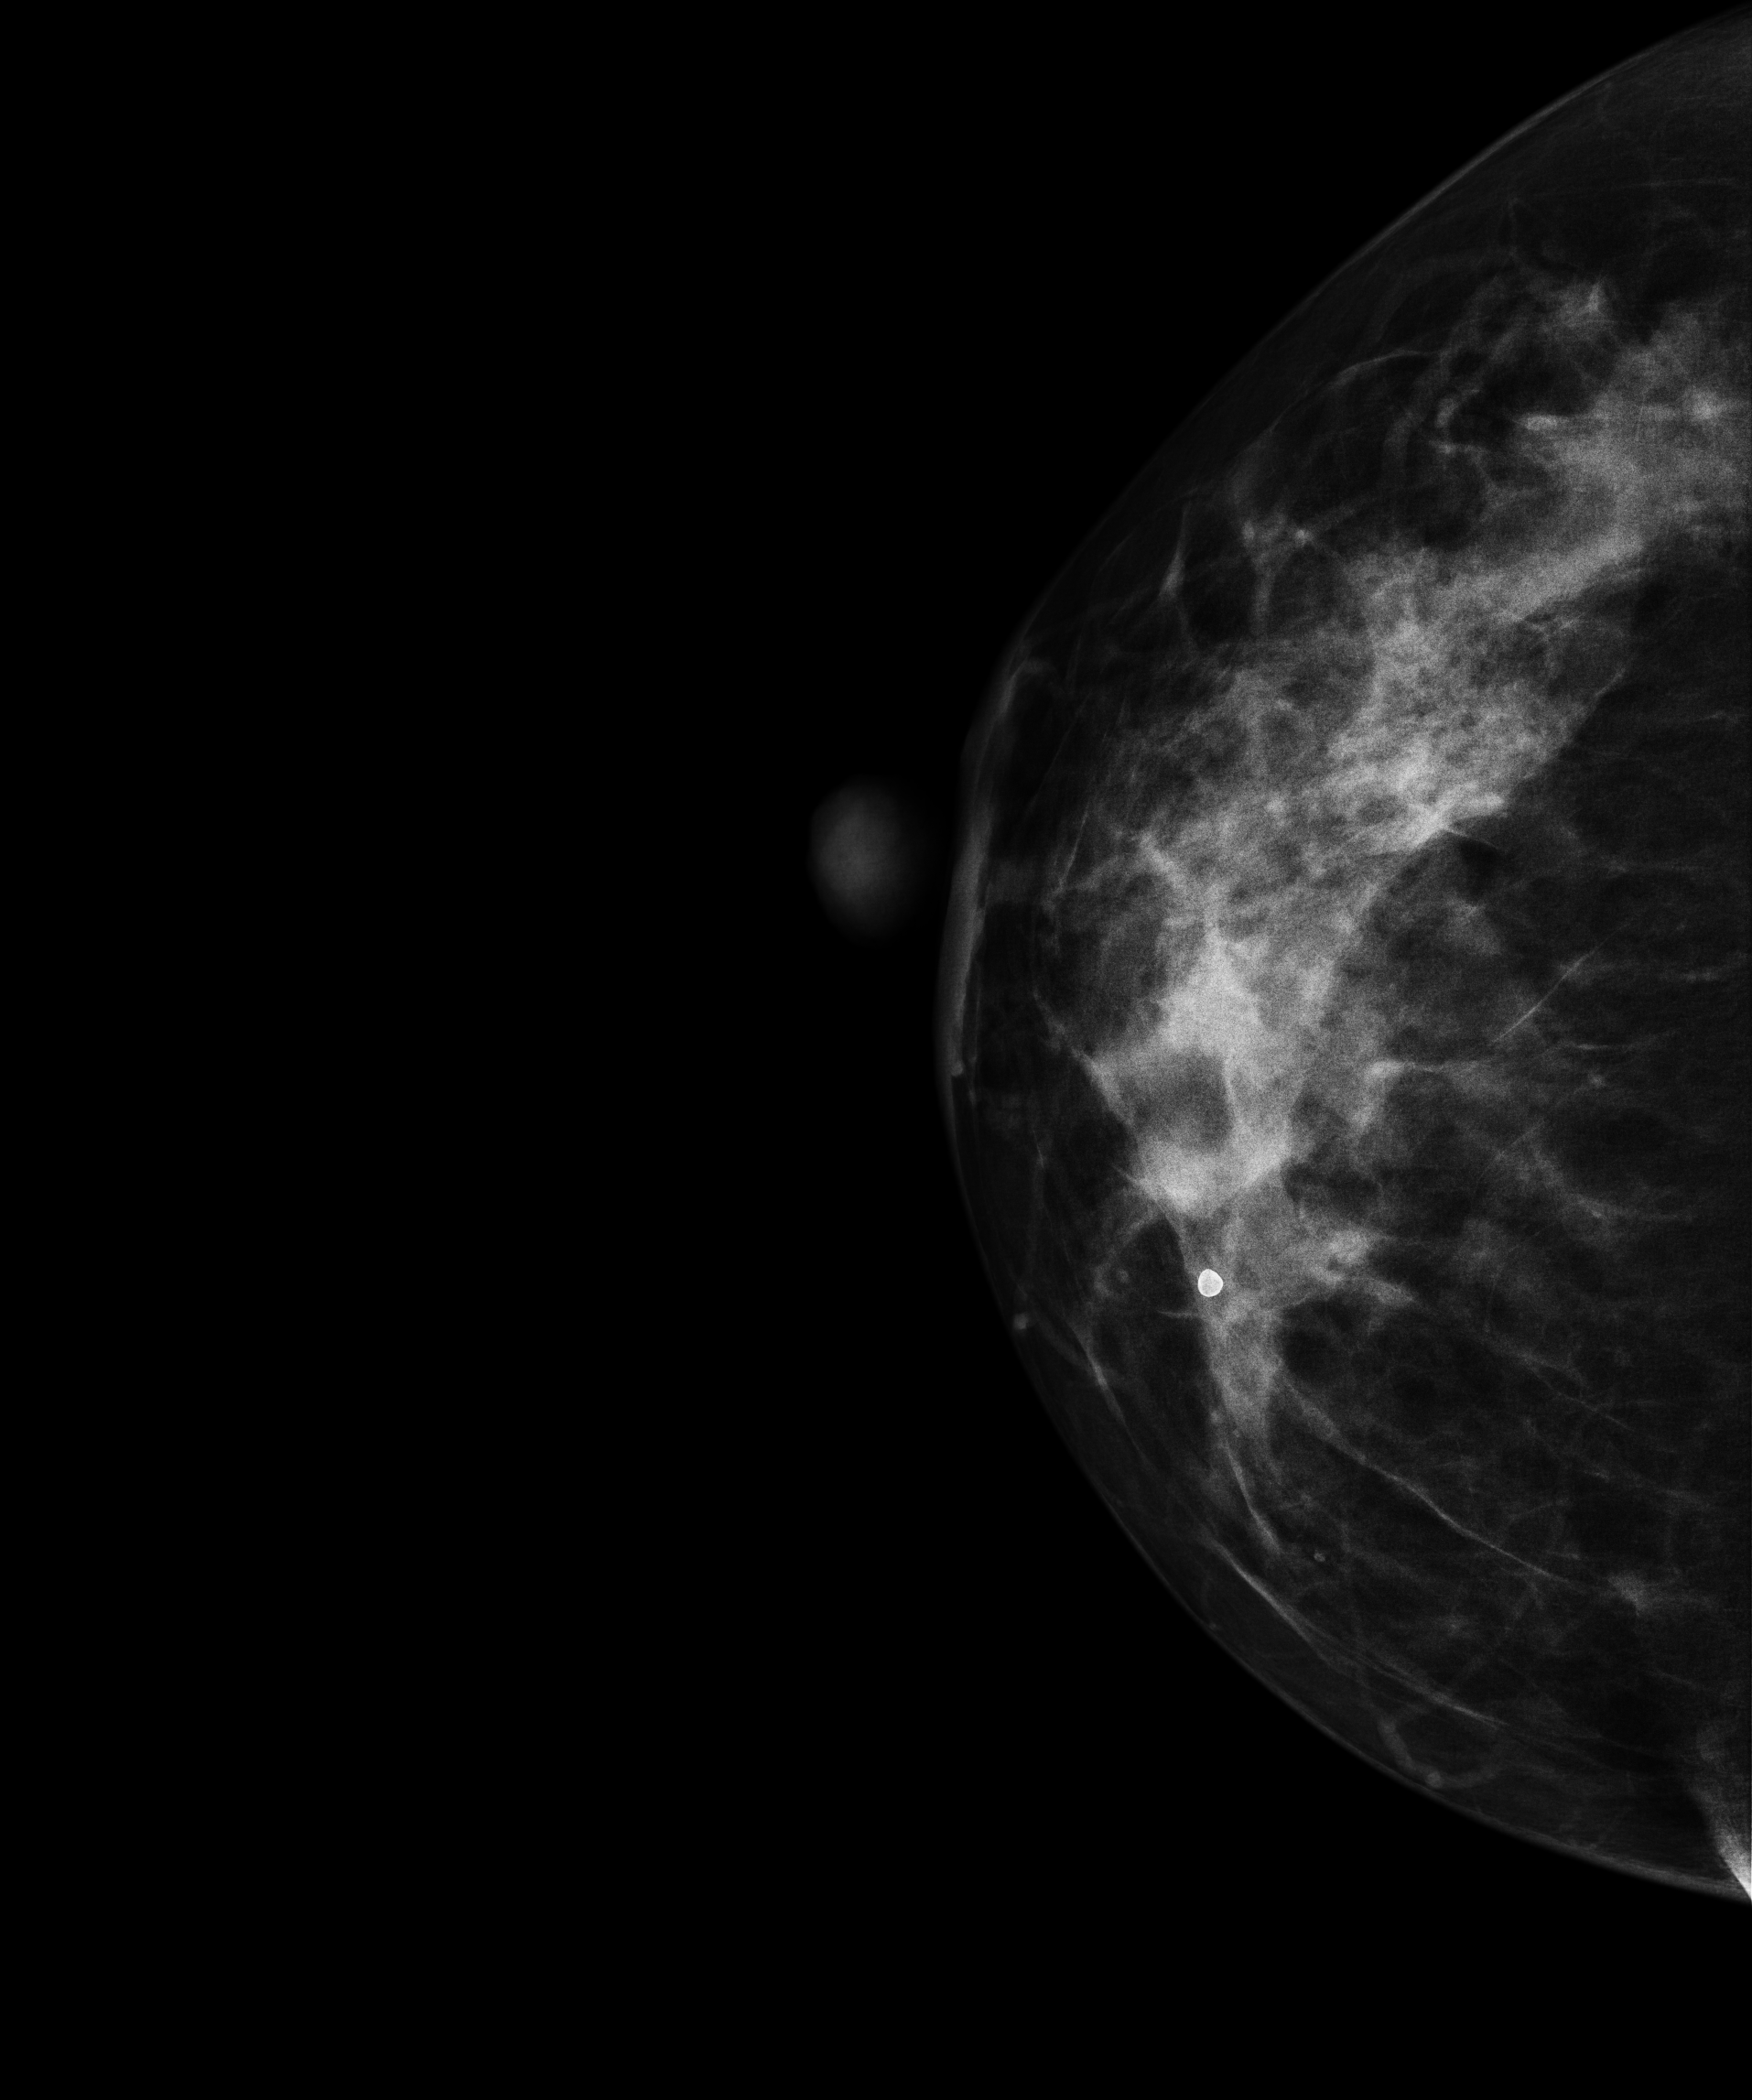
Digital mammography. Right breast, cranio-caudal projection. Patient age 31.
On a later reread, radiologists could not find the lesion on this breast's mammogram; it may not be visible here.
This breast has calcifications, histologically confirmed benign.